MLO mammogram of the left breast. 69-year-old patient.
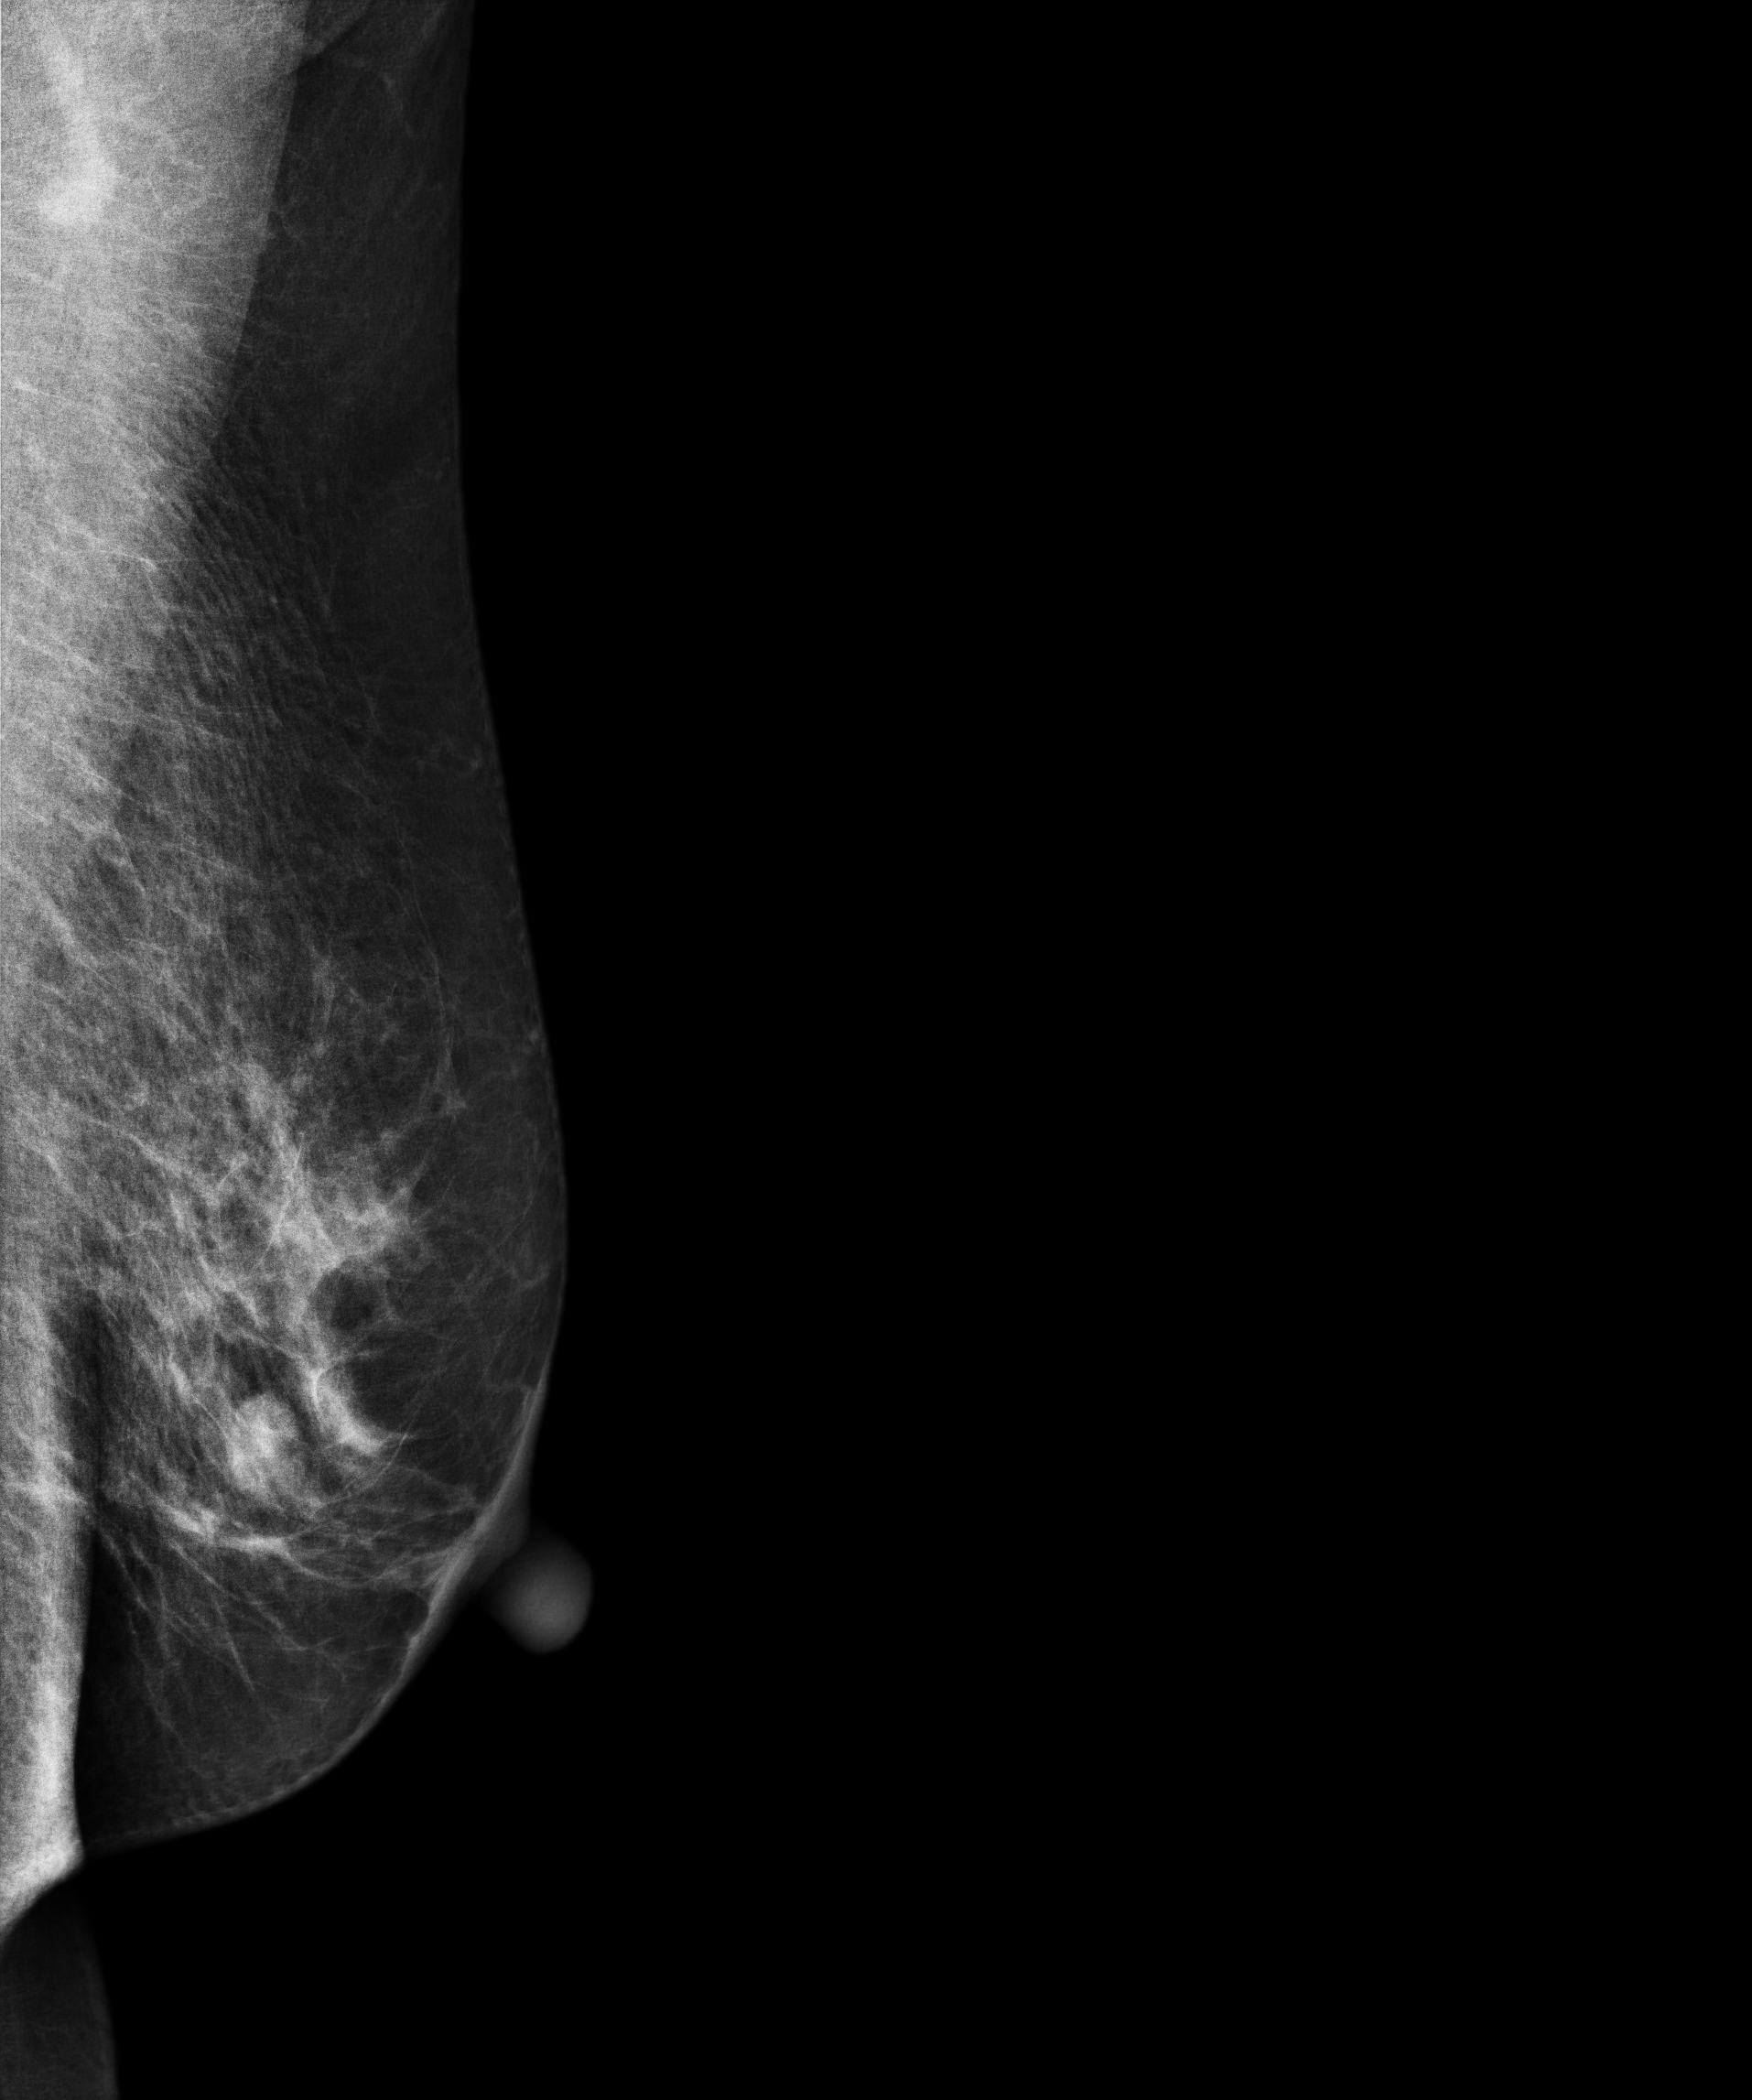
Contralateral breast — no documented abnormality on this side.